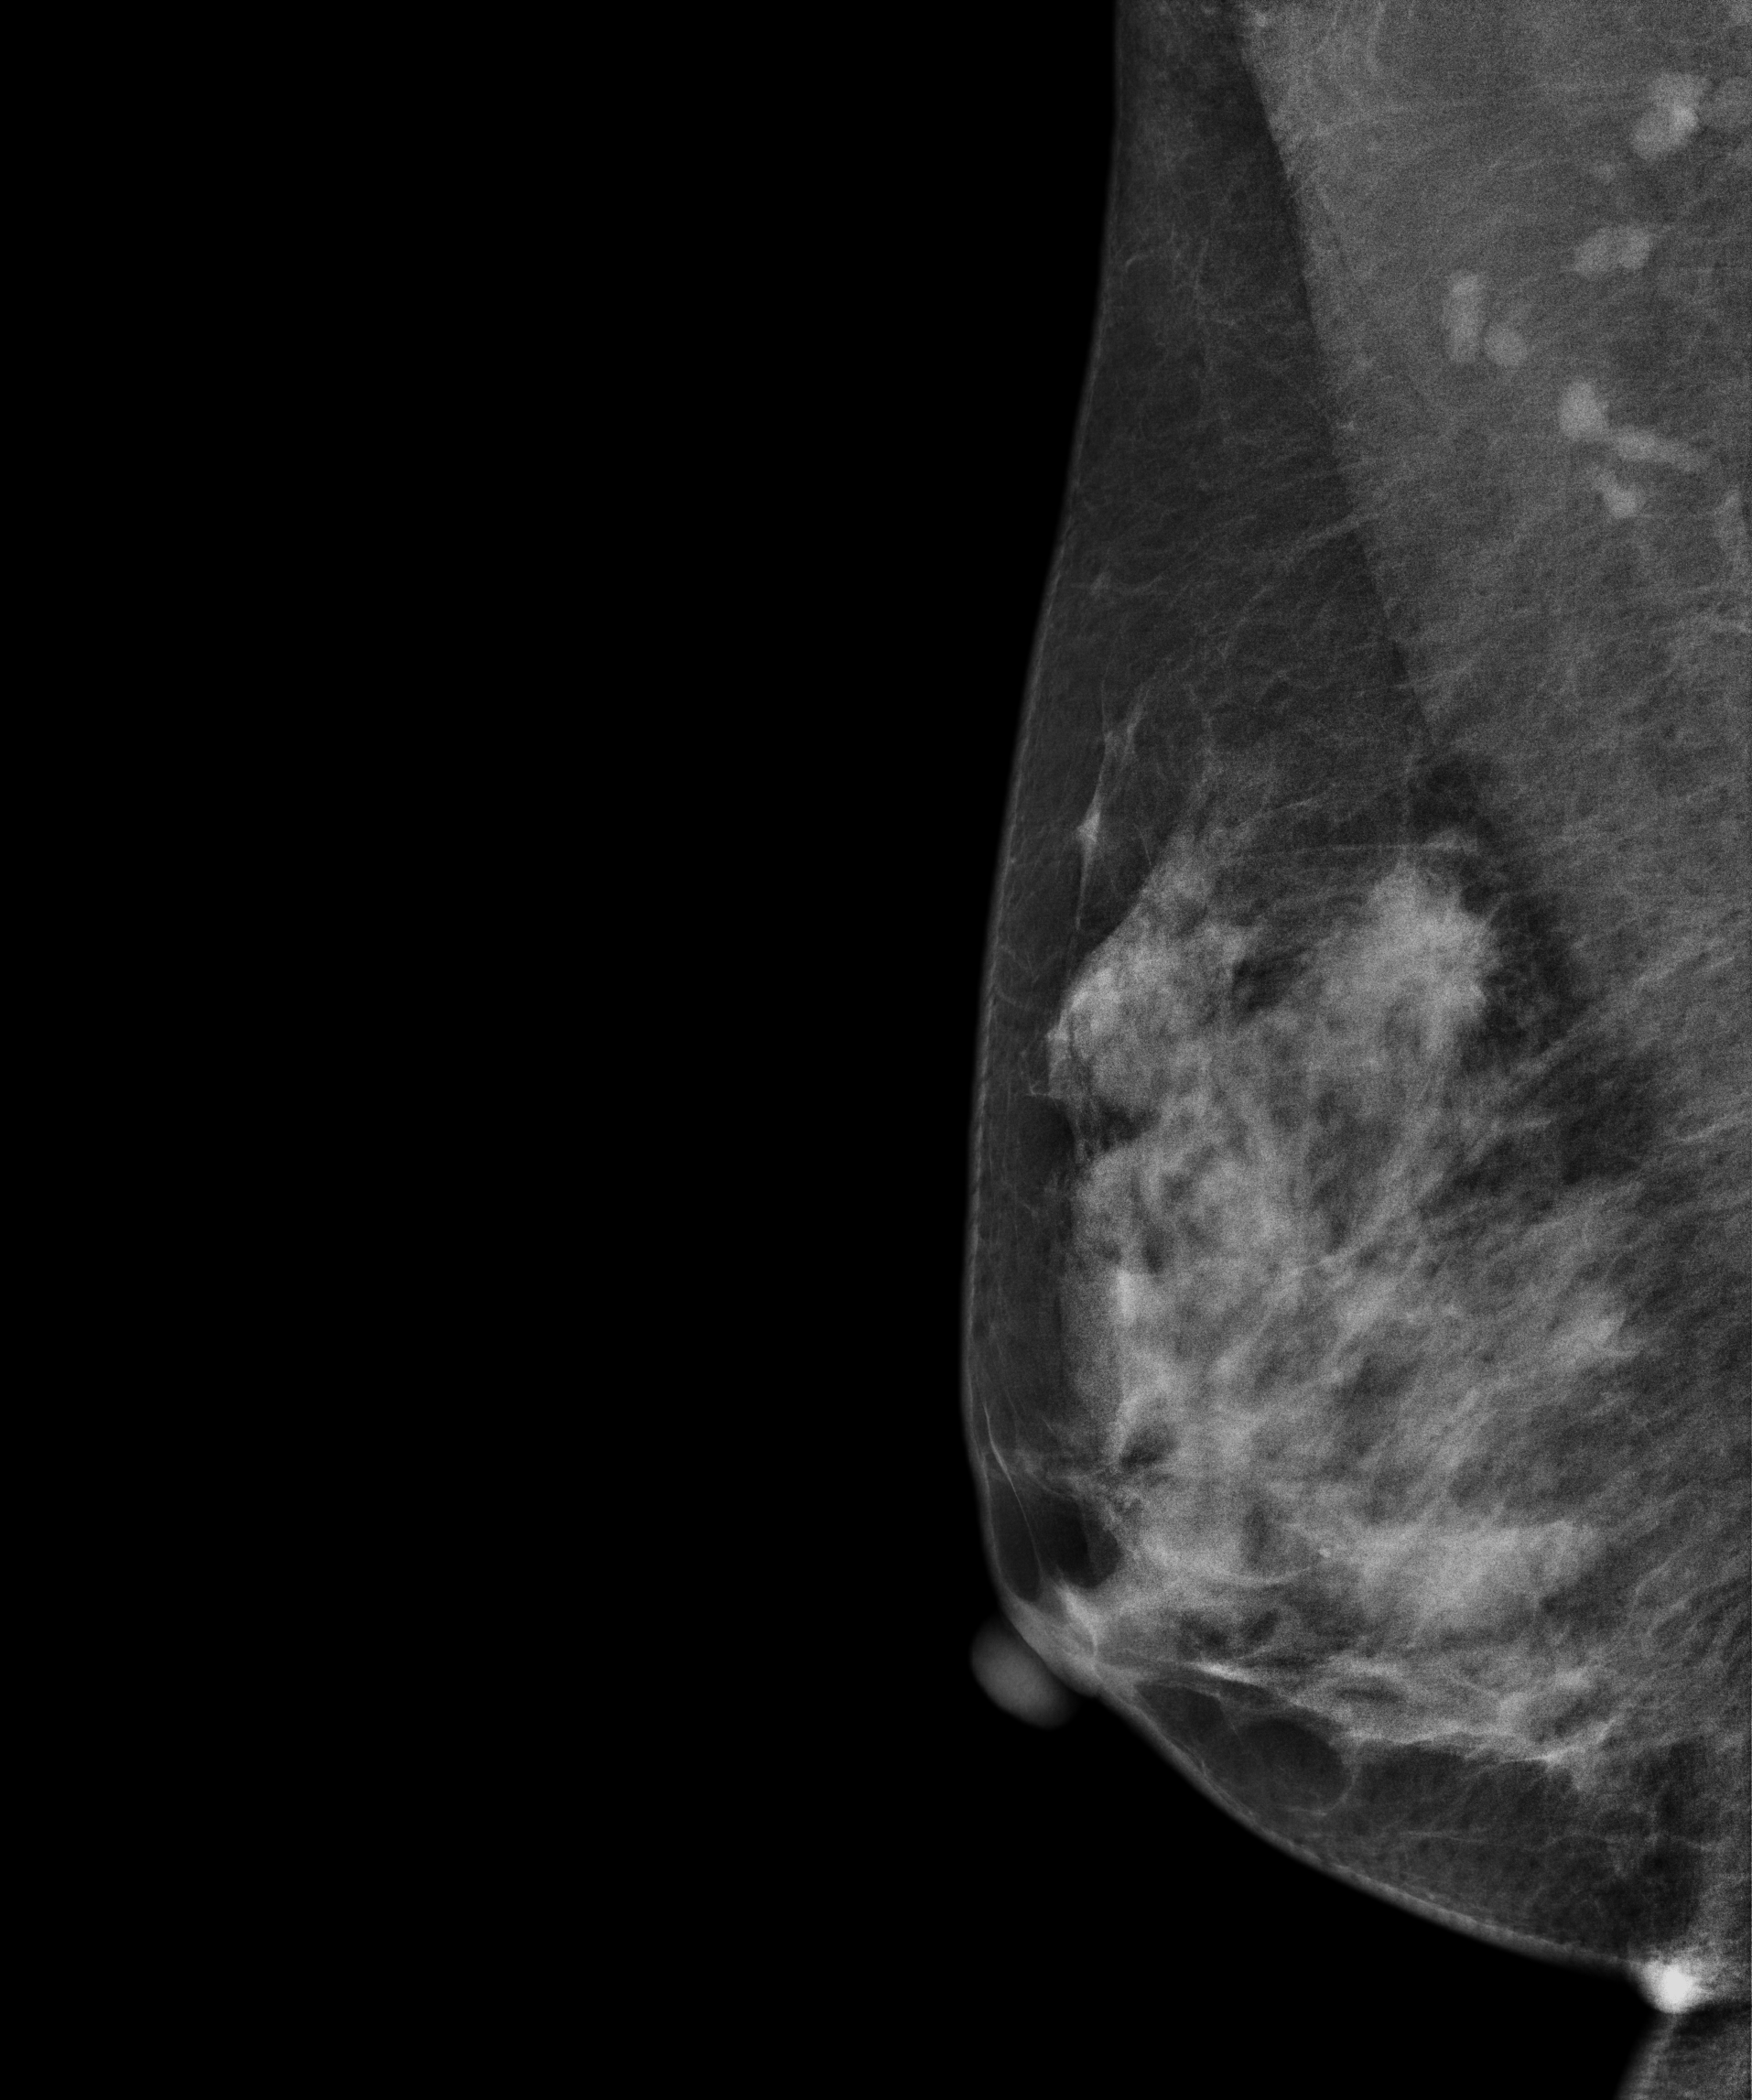
Mammogram, right breast, MLO view. 51-year-old patient.
This breast has a mass, histologically confirmed malignant.